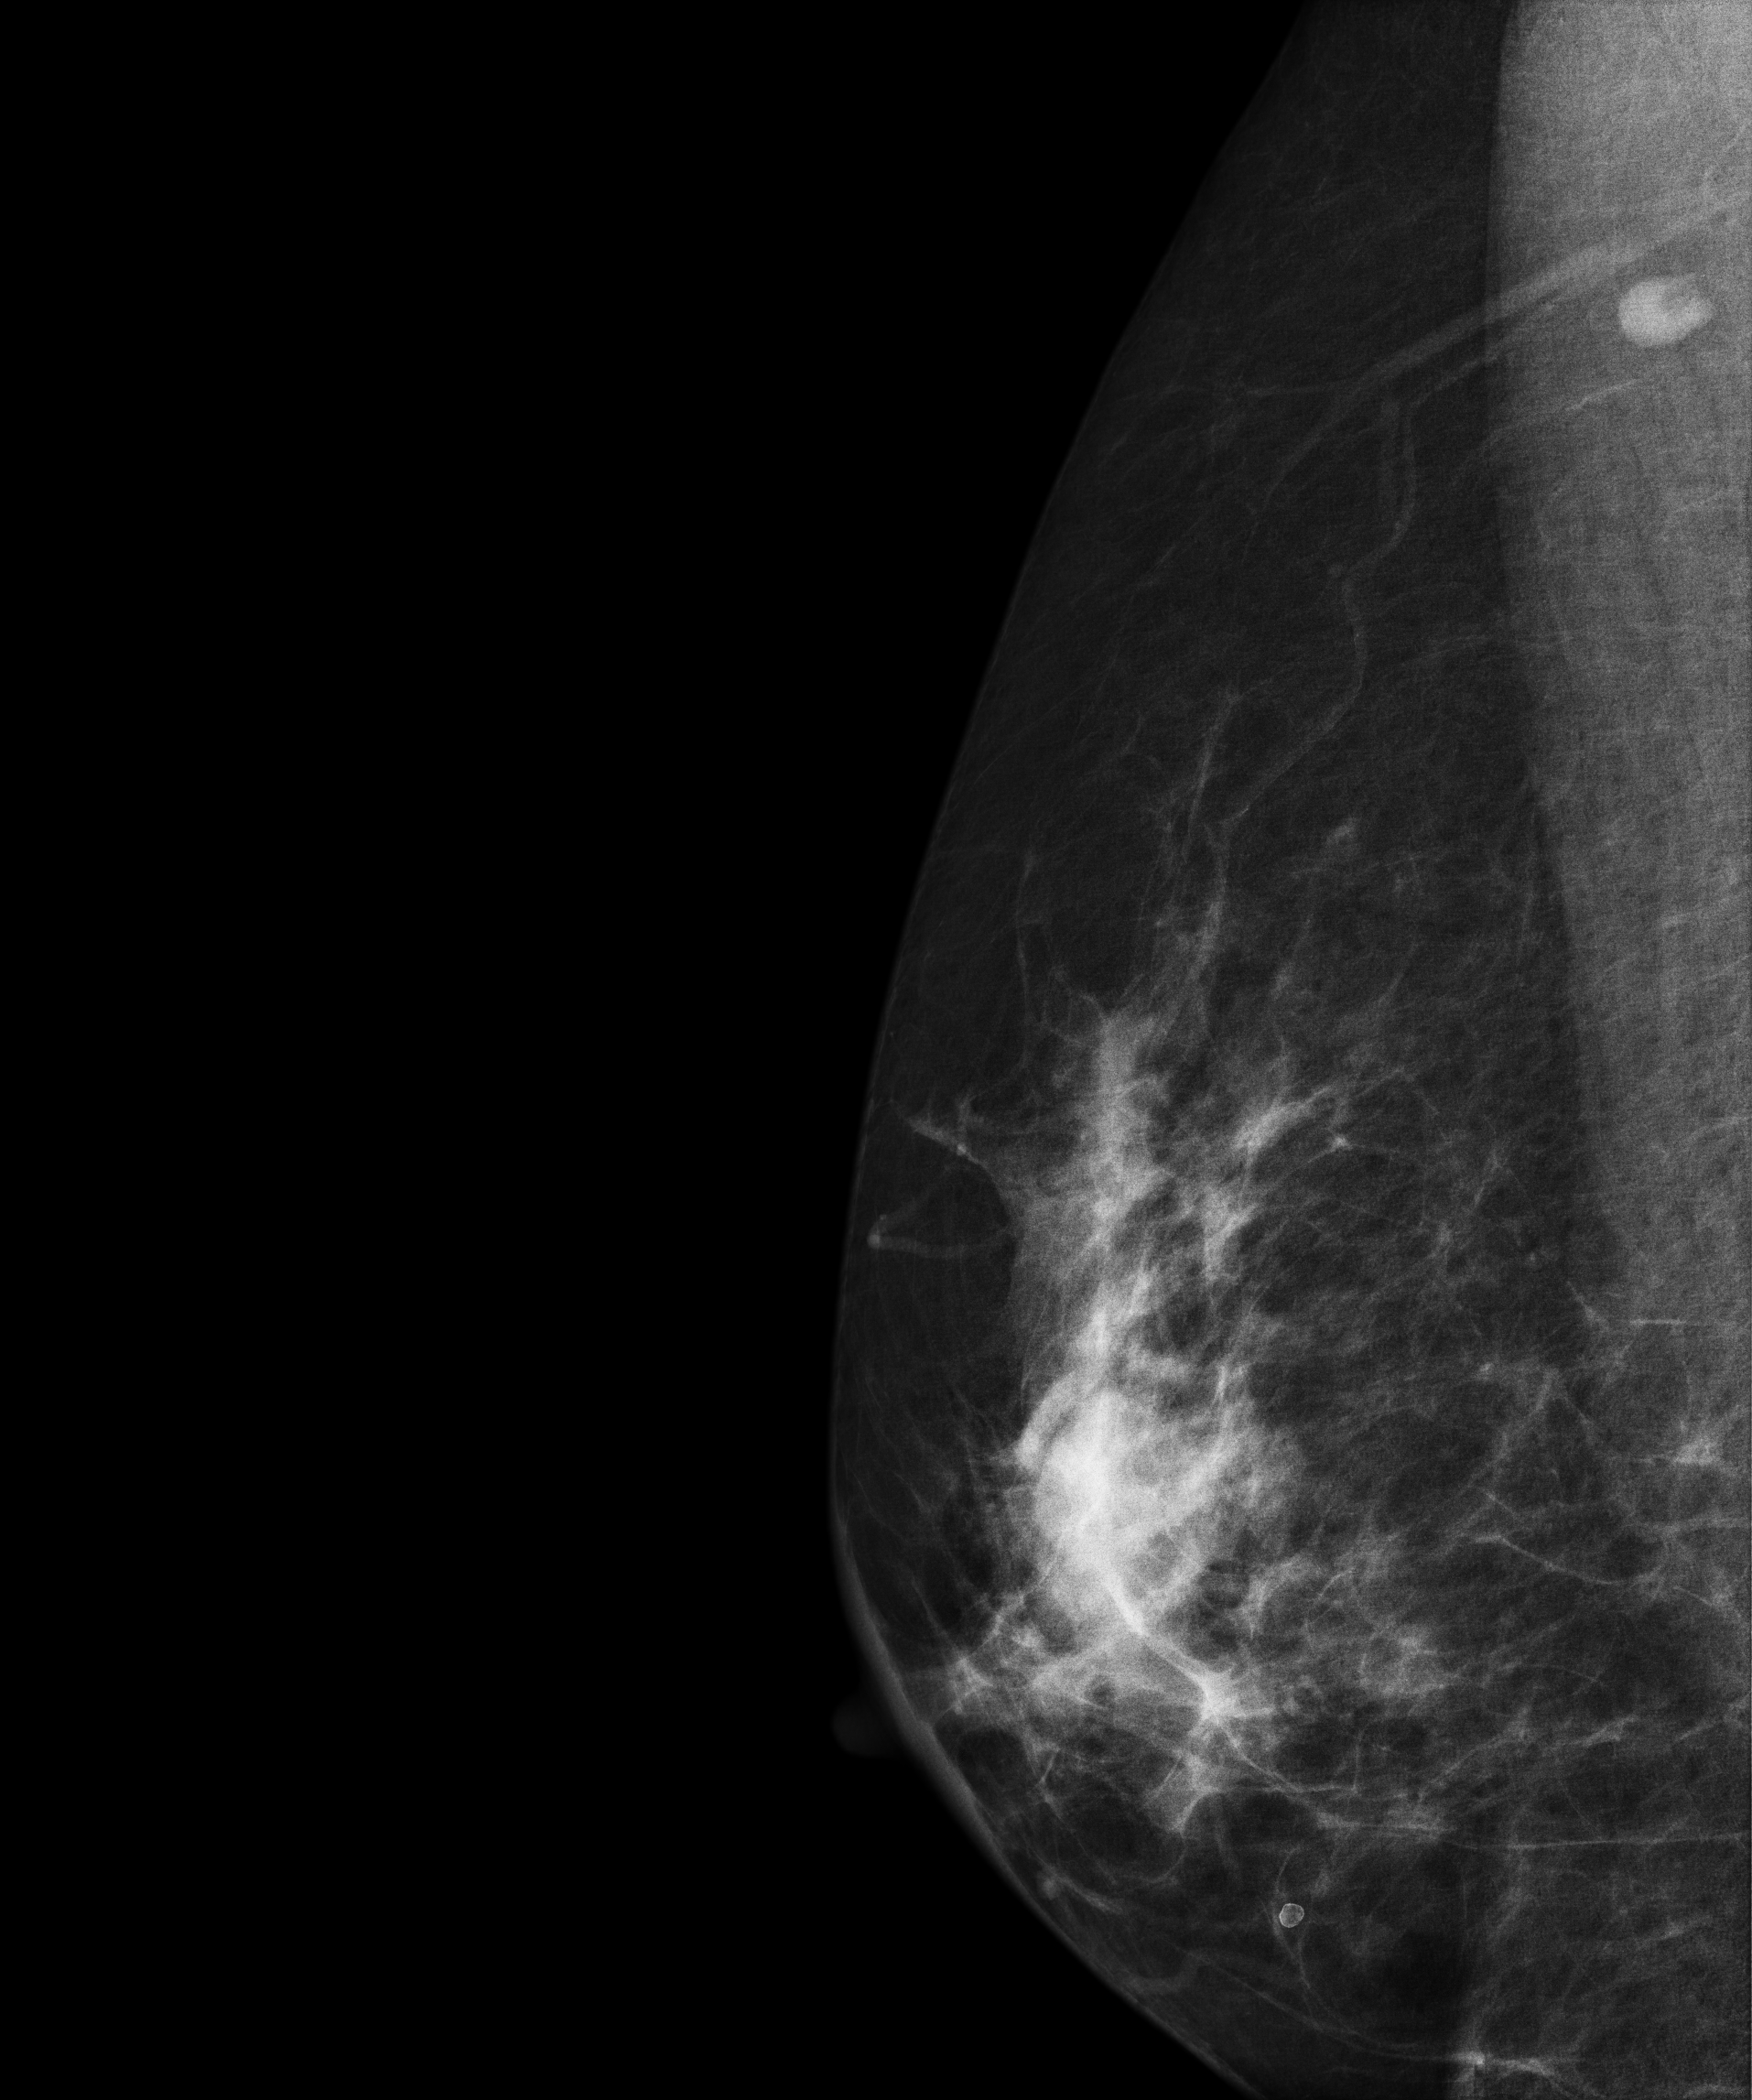
Right-breast mammogram, medio-lateral oblique. 58 y/o patient.
This breast has a mass, pathology-confirmed malignant.